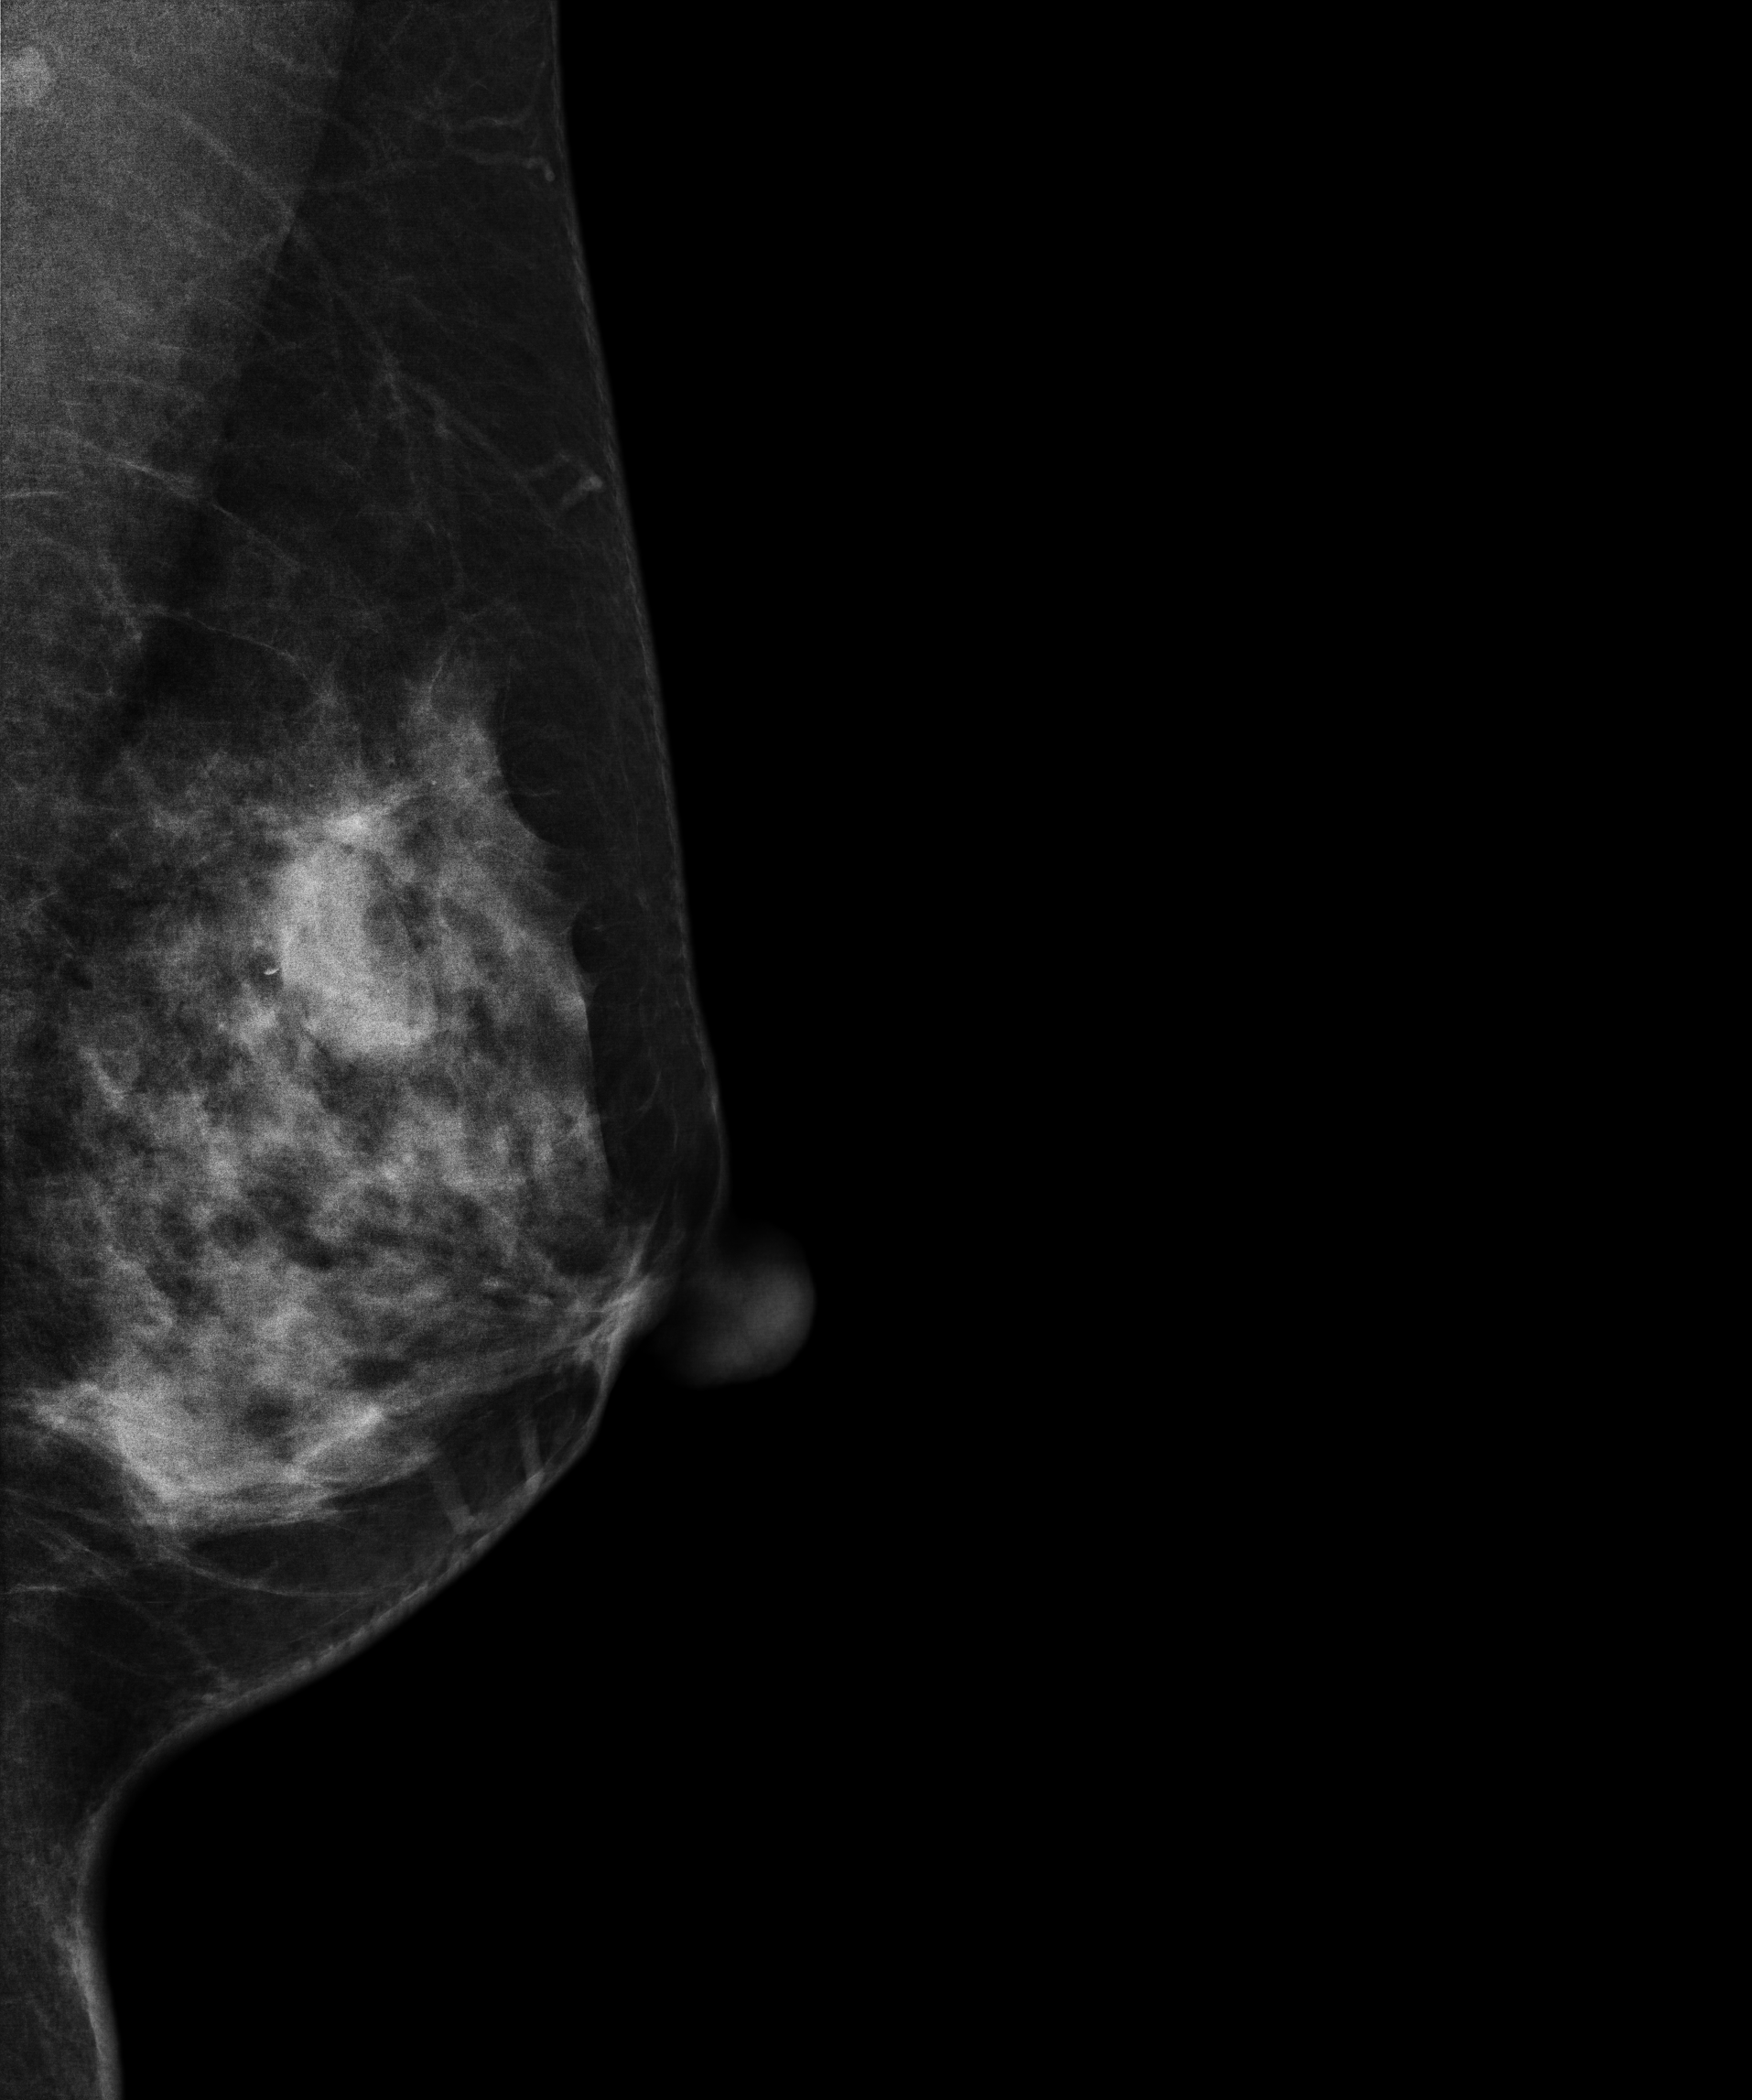
Left-breast mammogram, medio-lateral oblique. Patient age 50.
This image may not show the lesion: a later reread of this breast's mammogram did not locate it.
This breast has a mass and calcifications, histologically confirmed benign.